Left-breast mammogram, CC. 64 y/o patient.
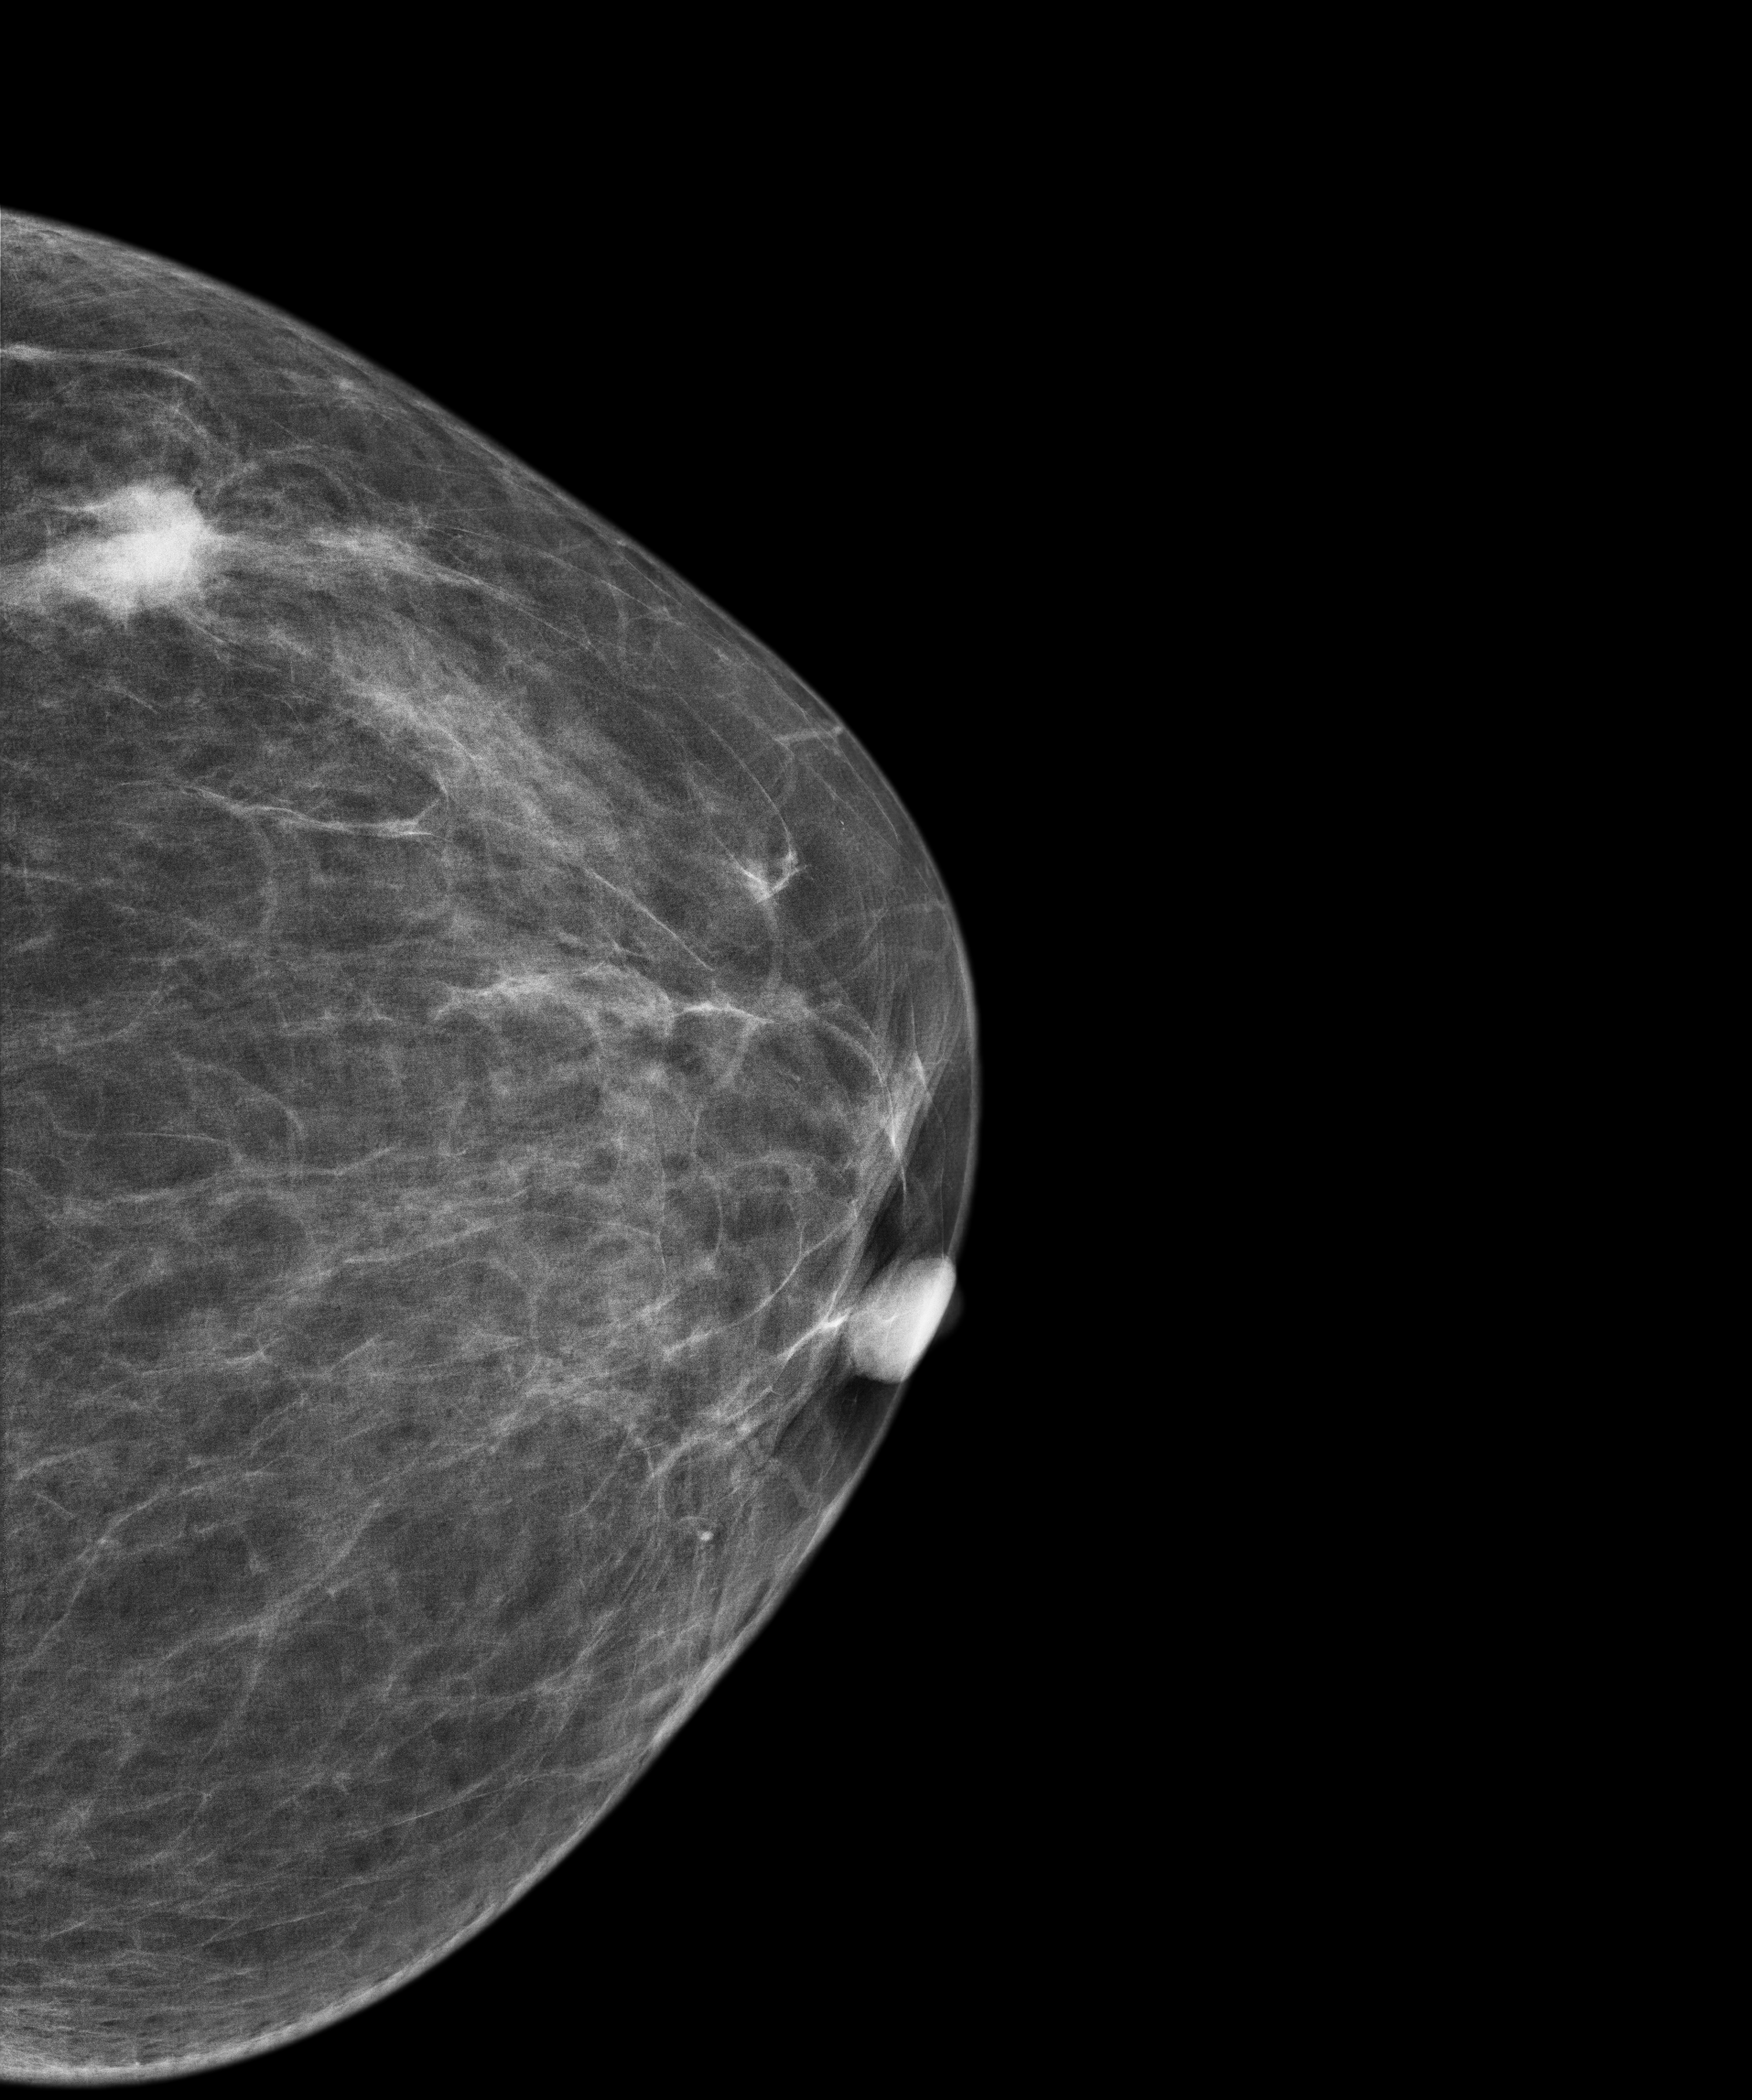
This breast has a mass, pathology-confirmed malignant.